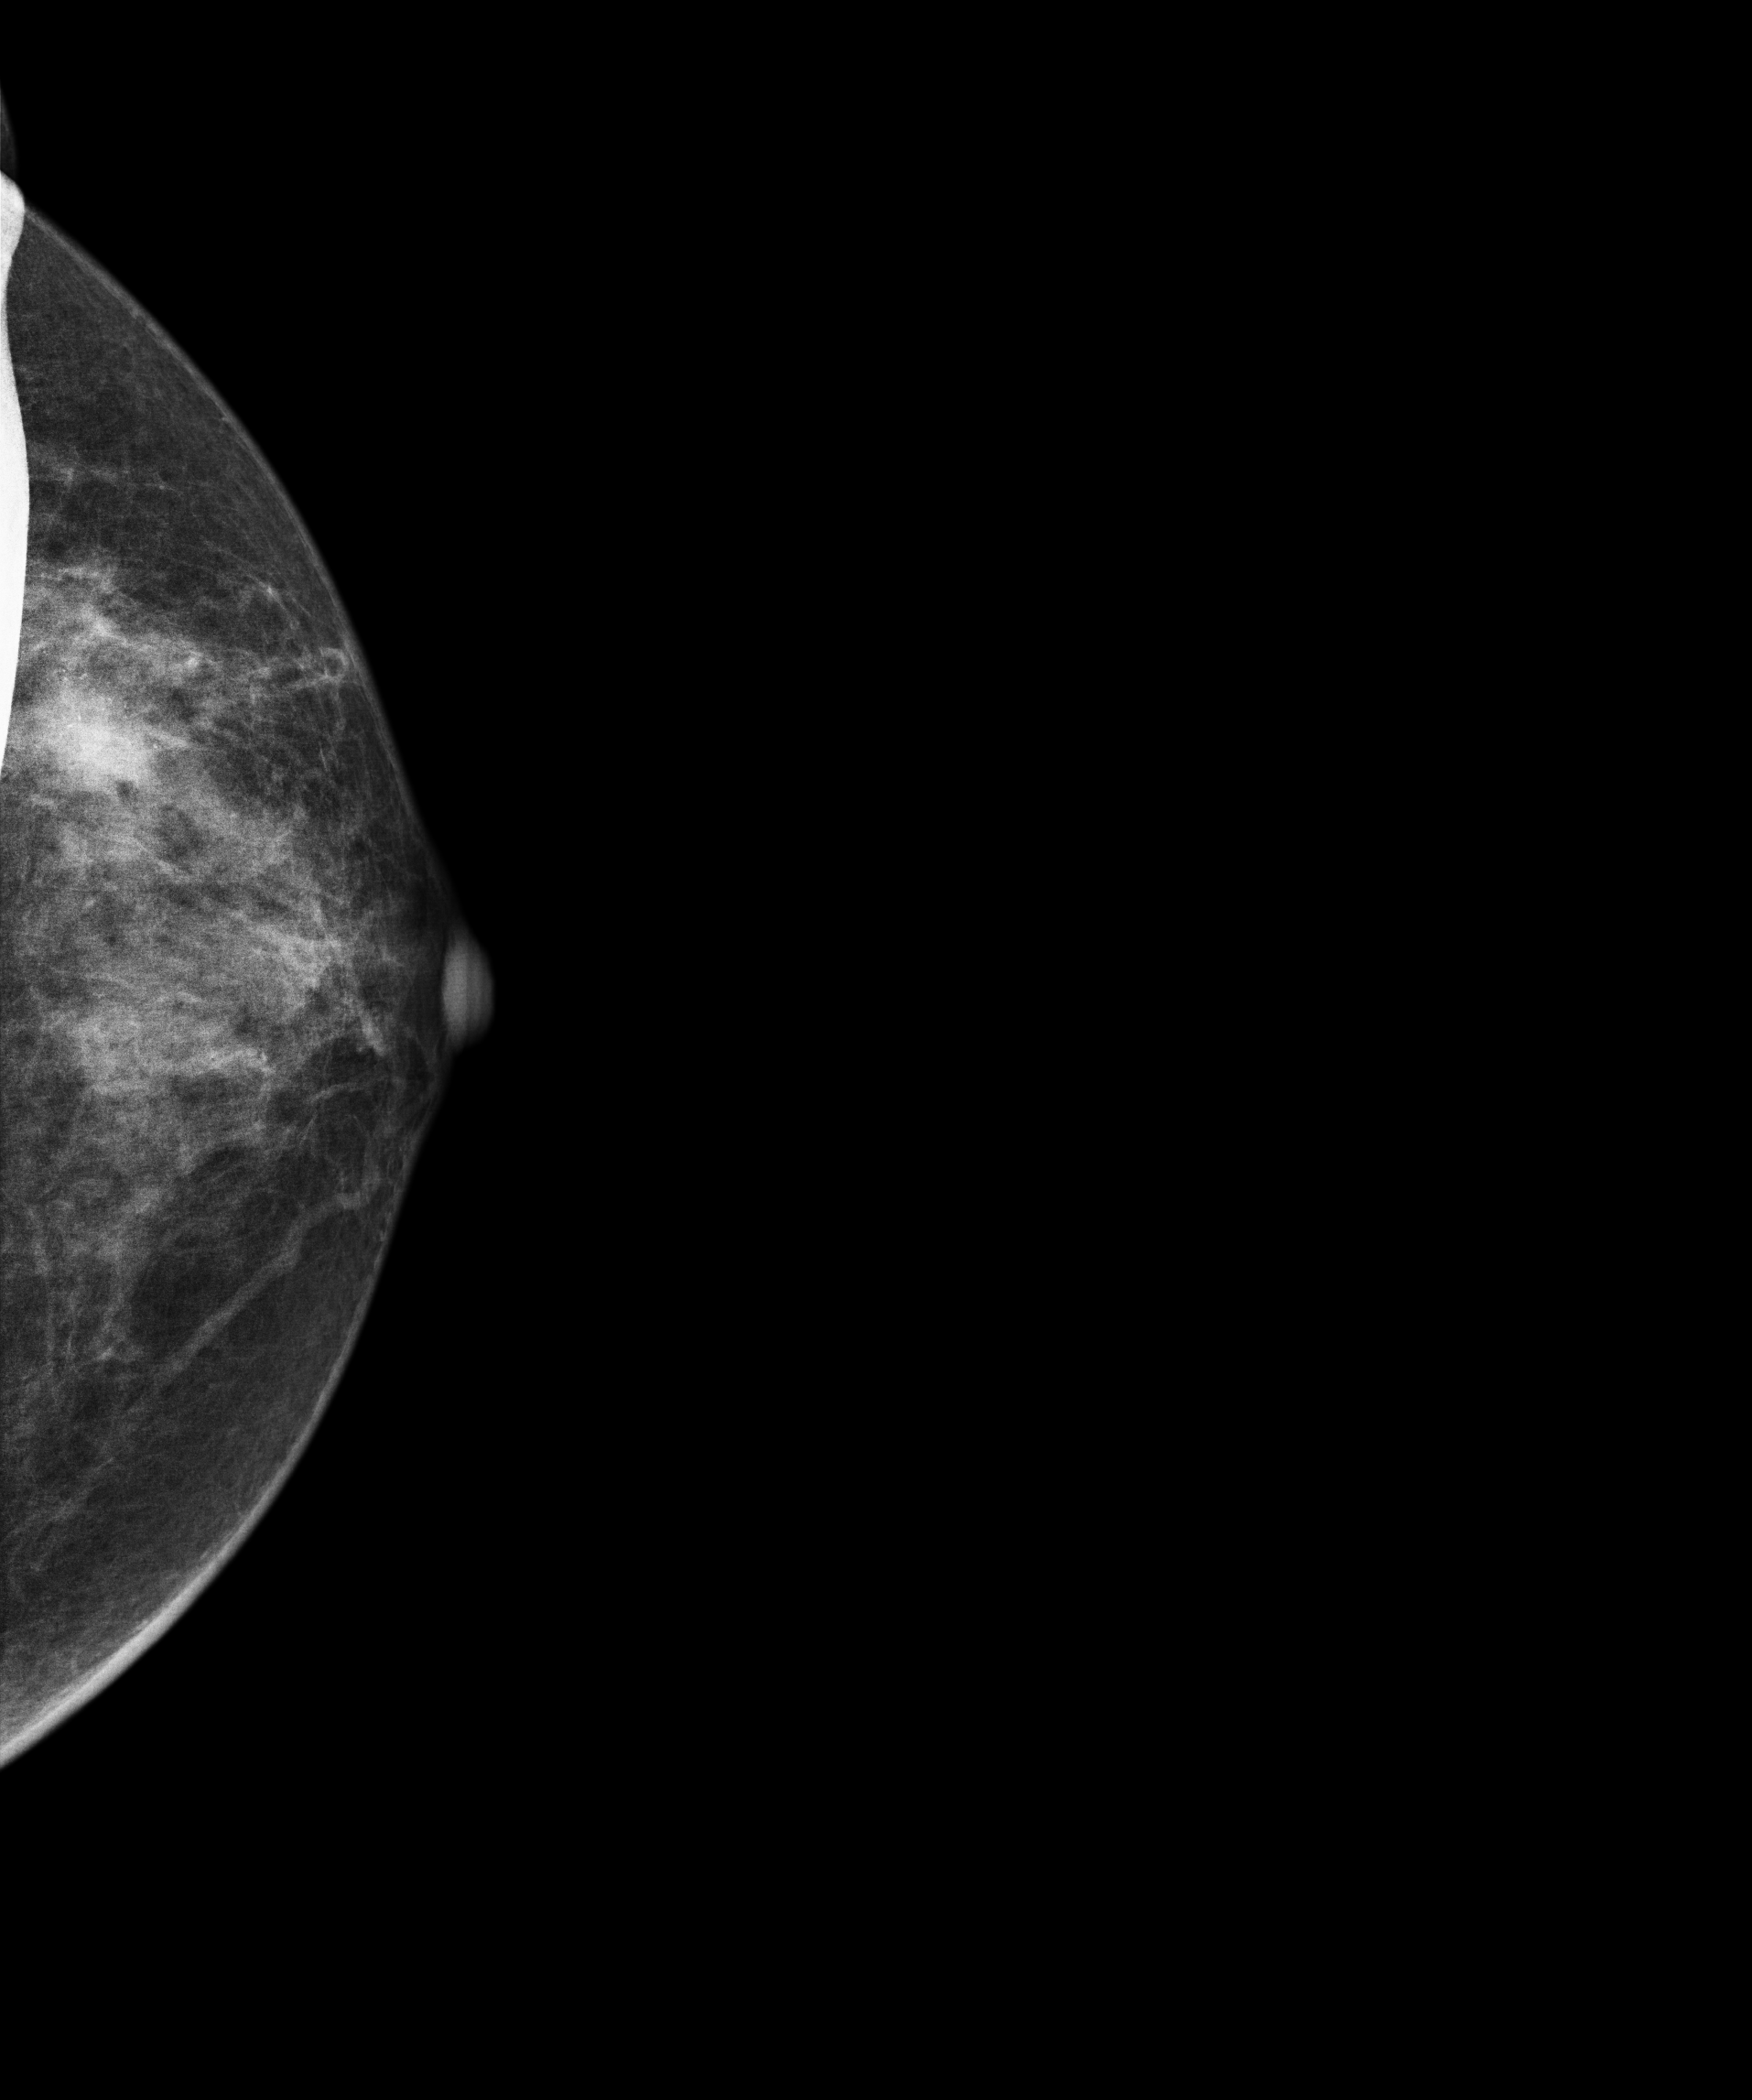
Mammogram, left breast, CC view. 62-year-old patient.
This breast has a mass and calcifications, biopsy-proven malignant.